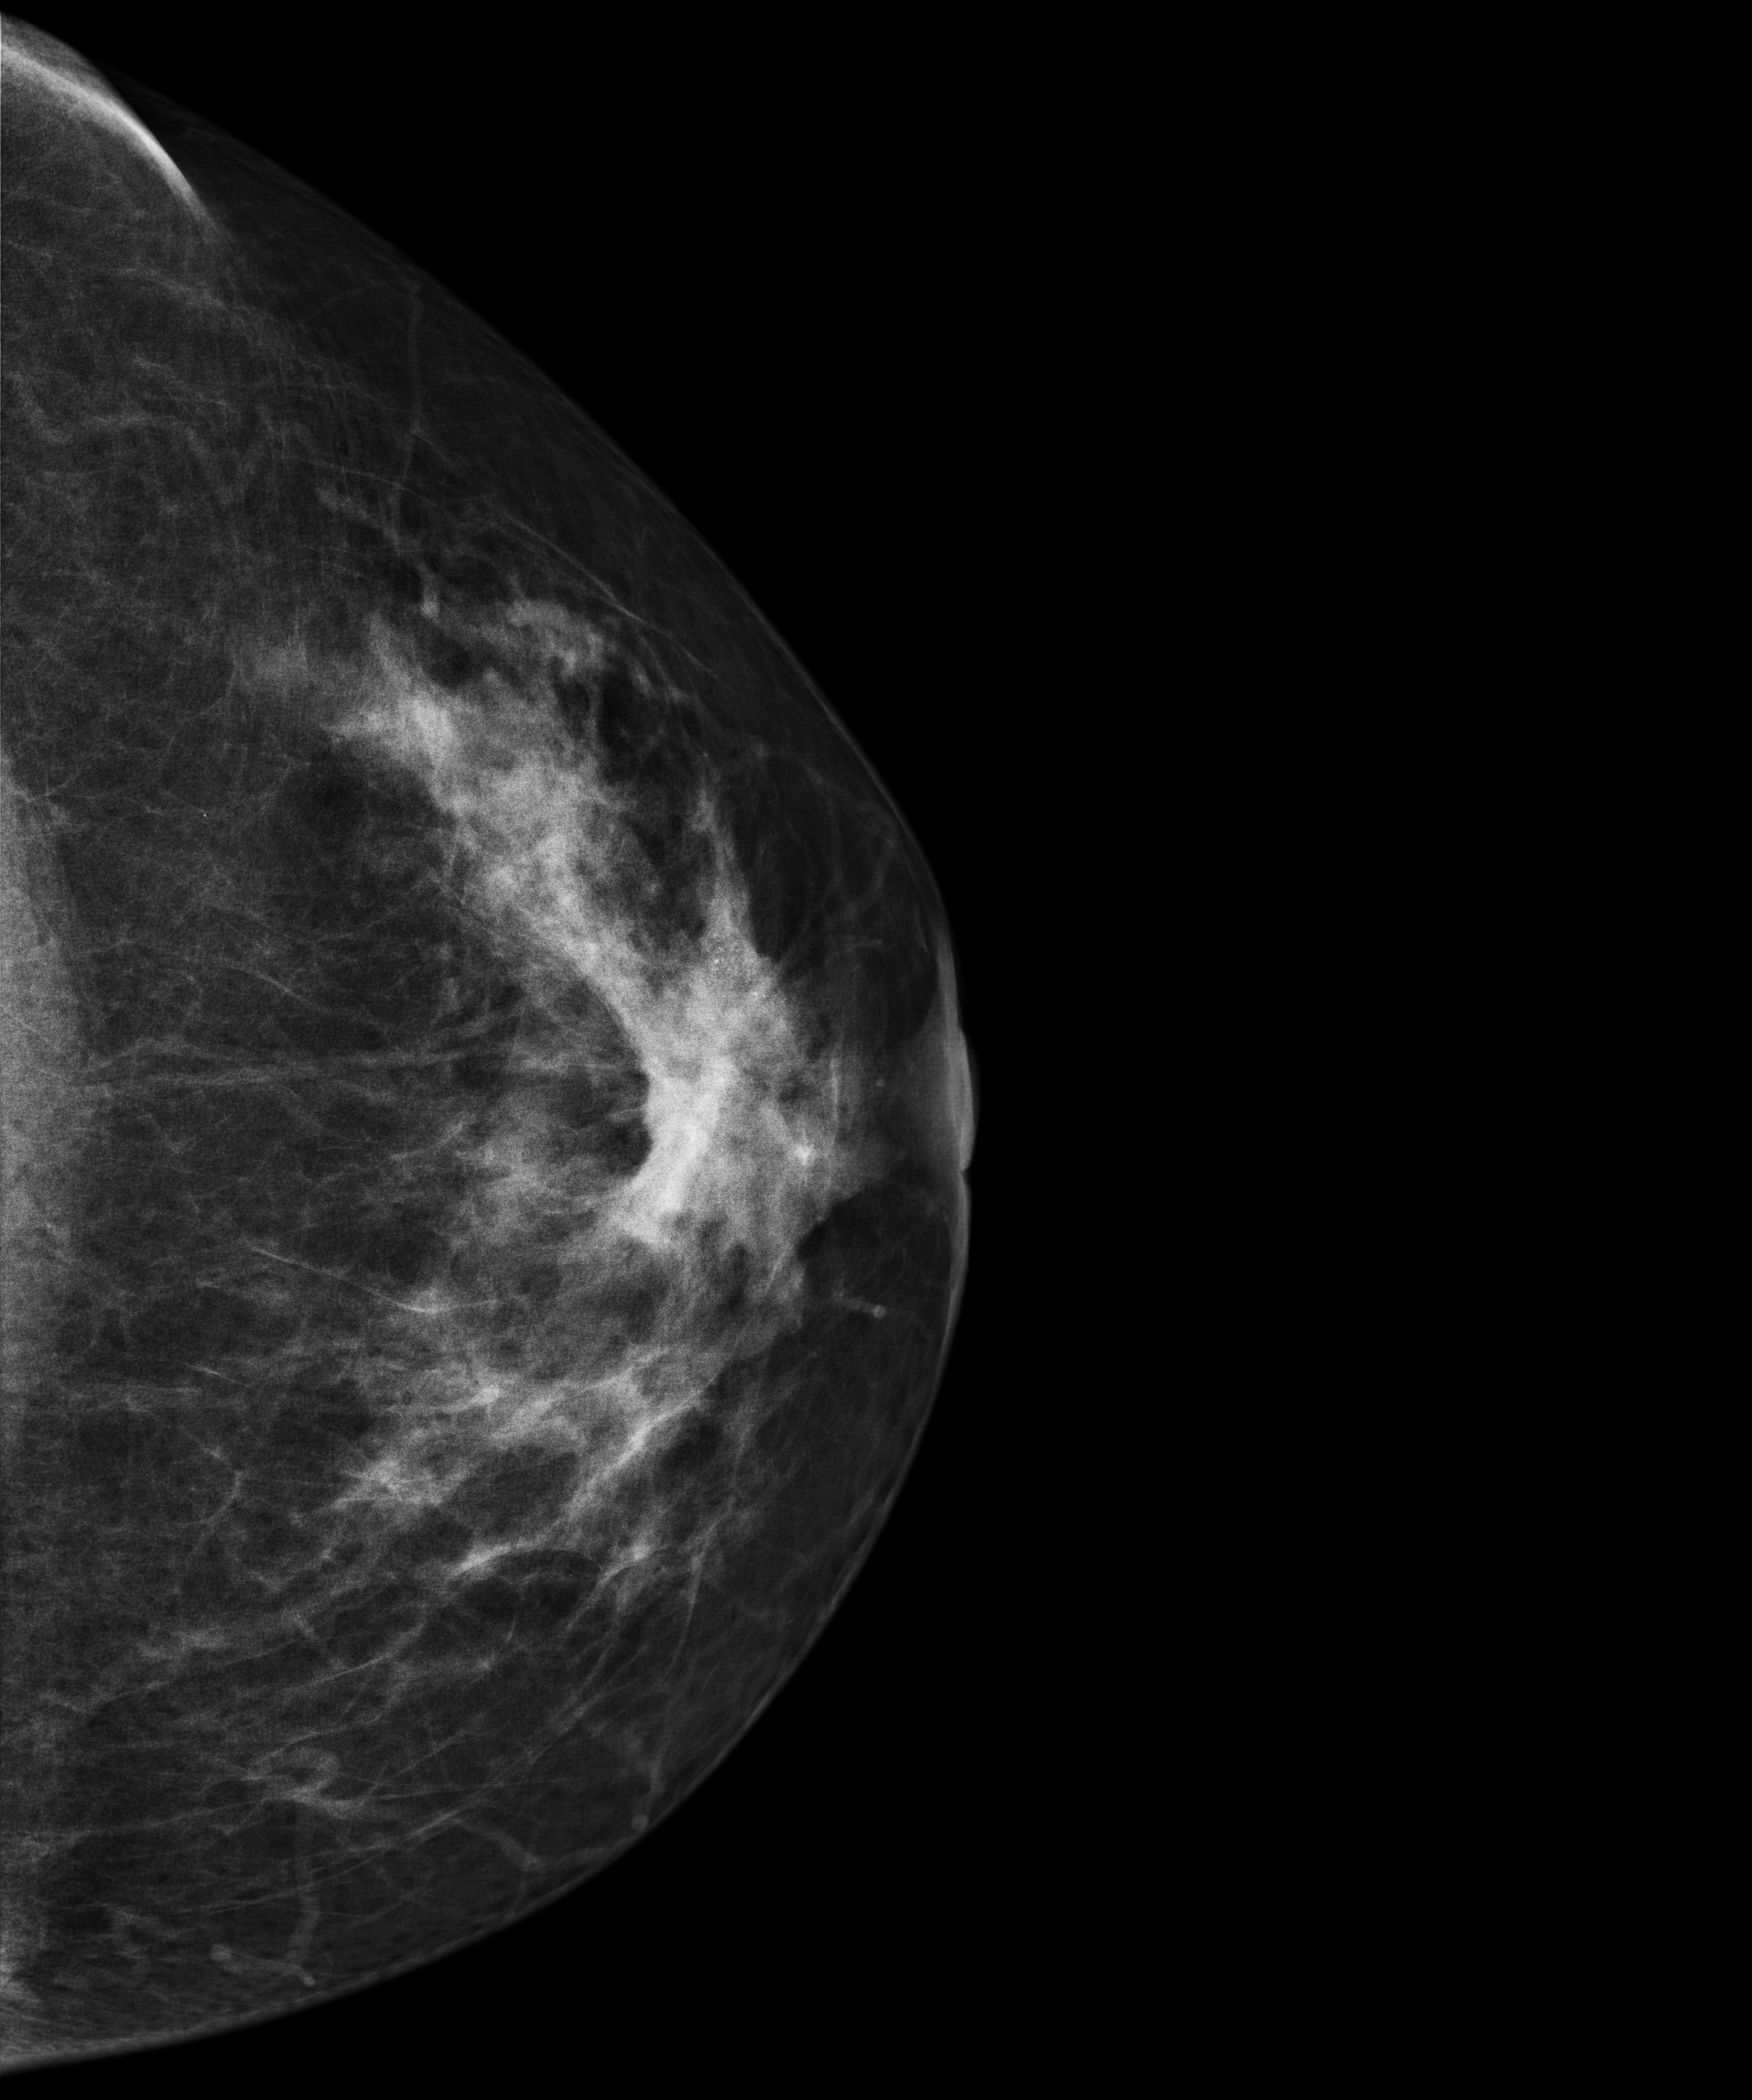
Mammogram — left CC. 48-year-old patient.
This breast has a mass and calcifications, biopsy-proven malignant.